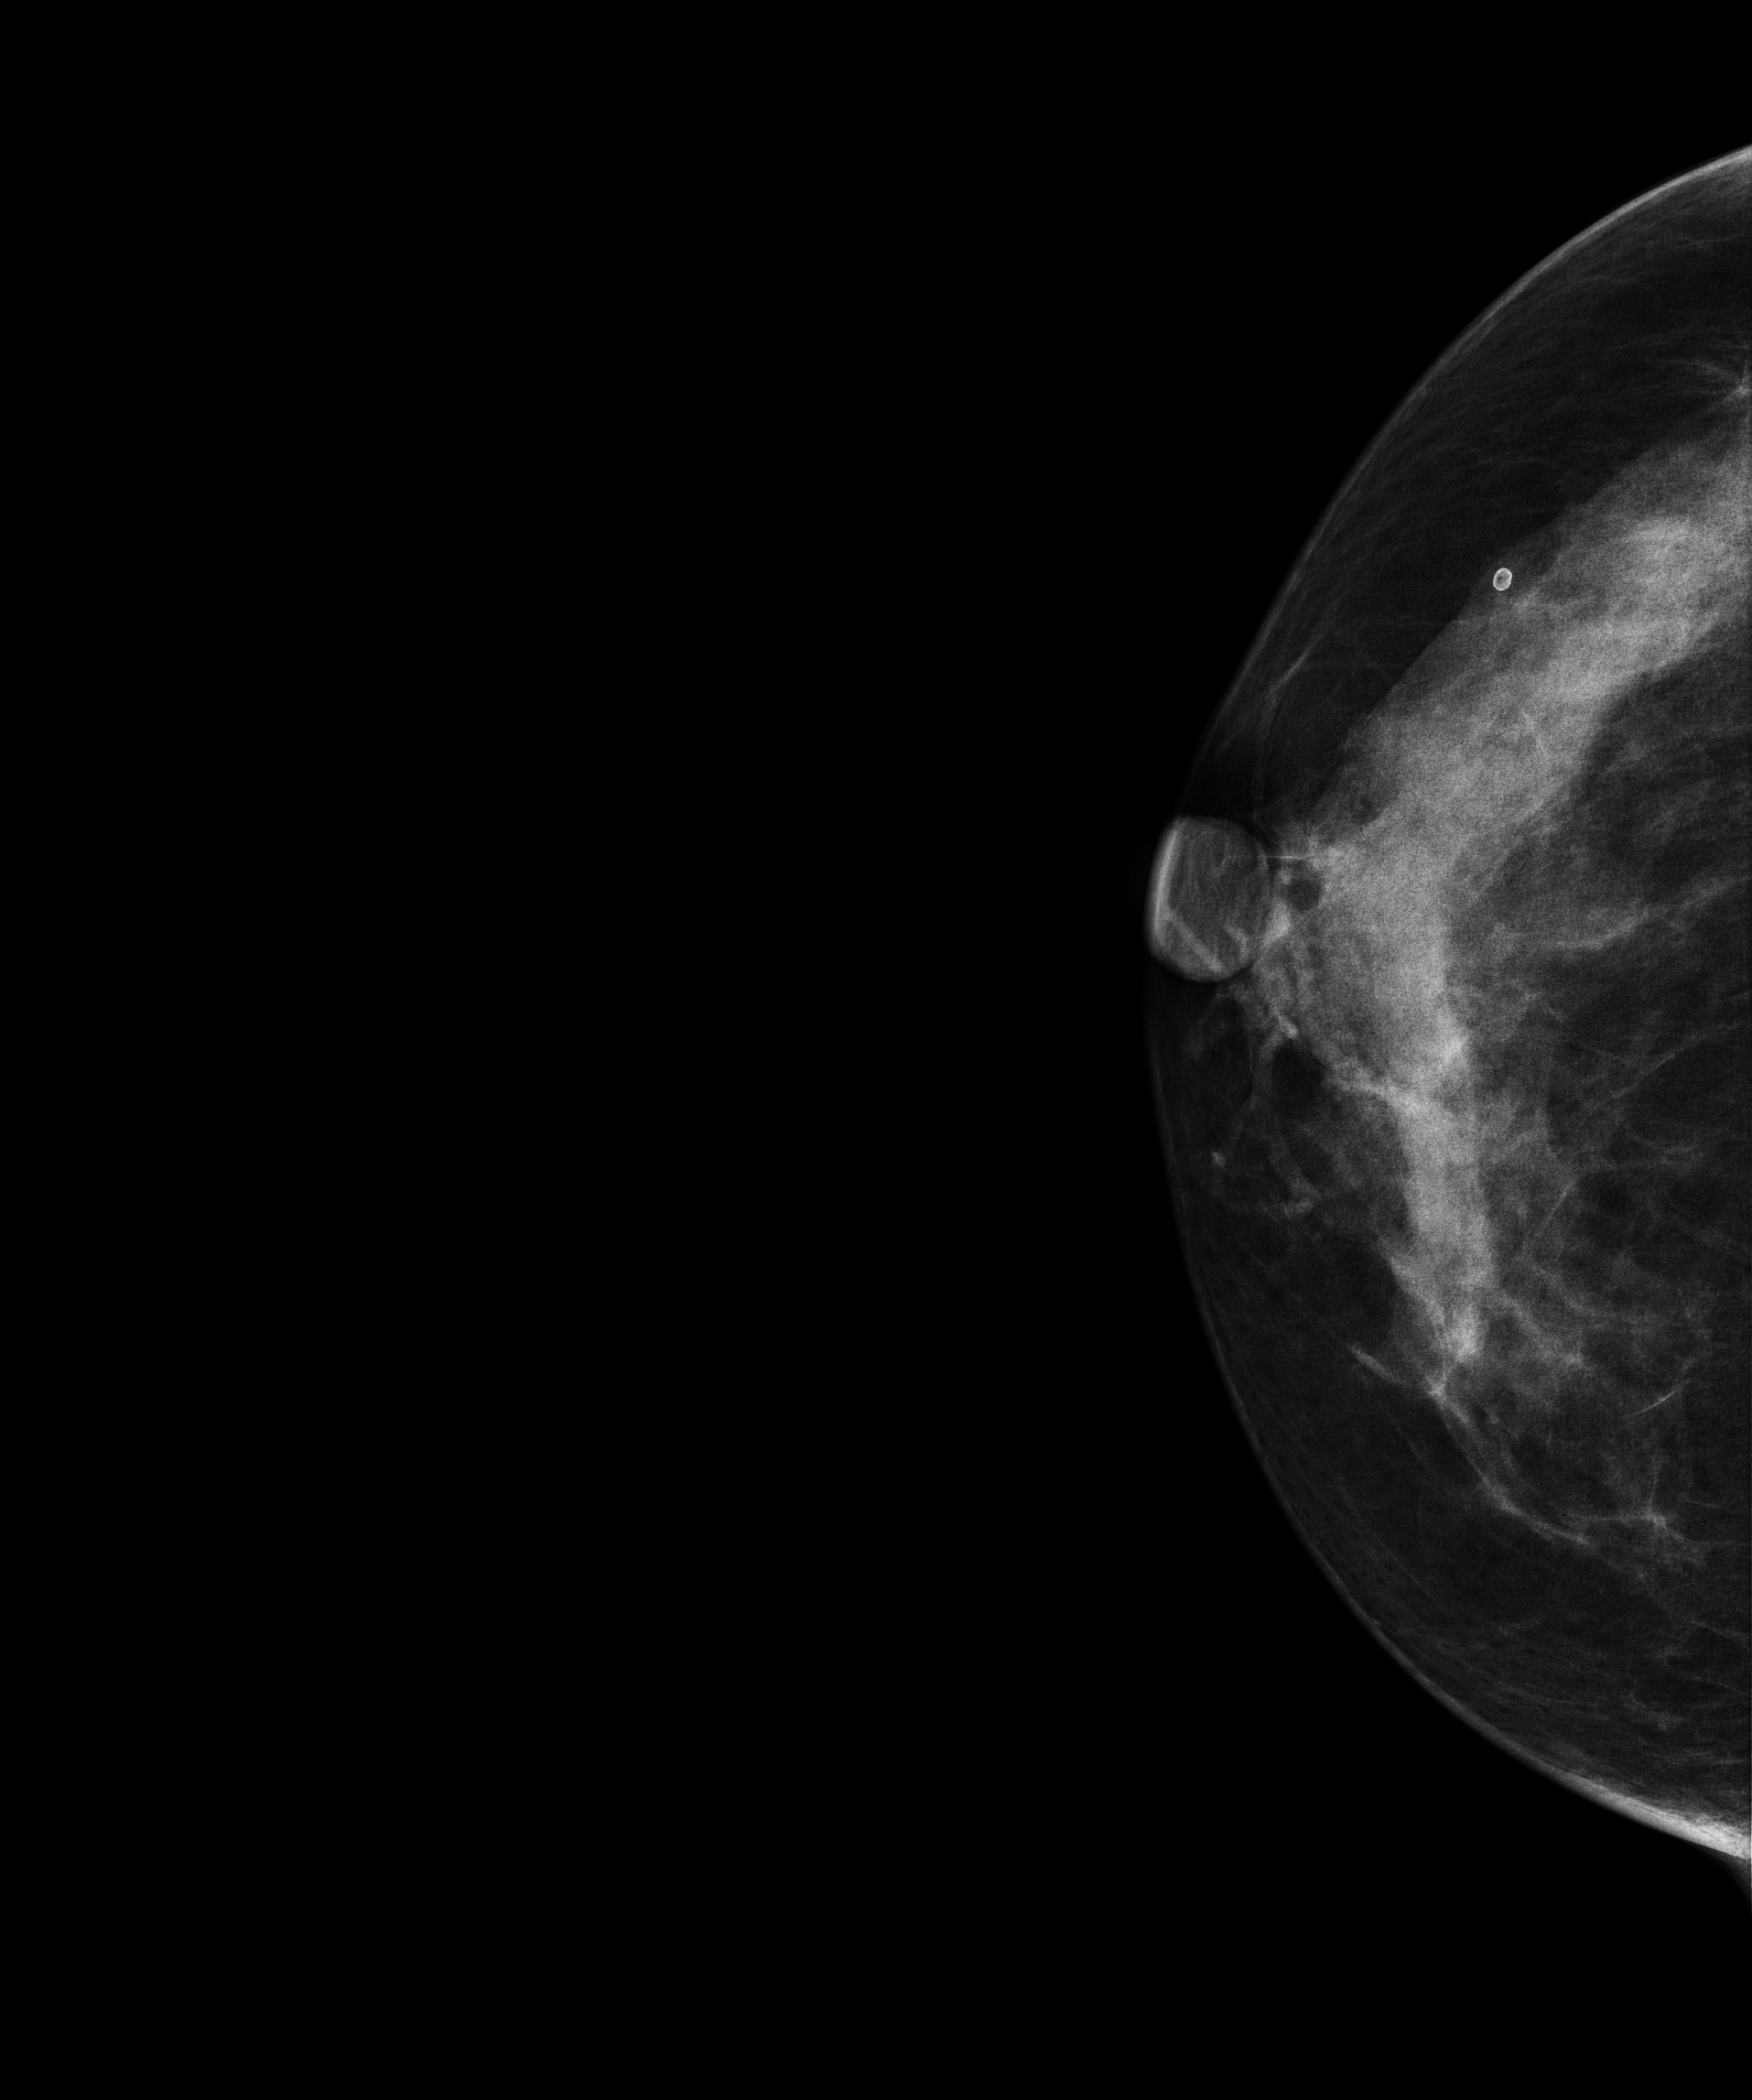
Mammogram, right breast, CC view. 47 y/o patient.
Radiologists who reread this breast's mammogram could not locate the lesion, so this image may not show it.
This breast has calcifications, biopsy-proven benign.